Digital mammography. Left breast, MLO projection. 43-year-old patient.
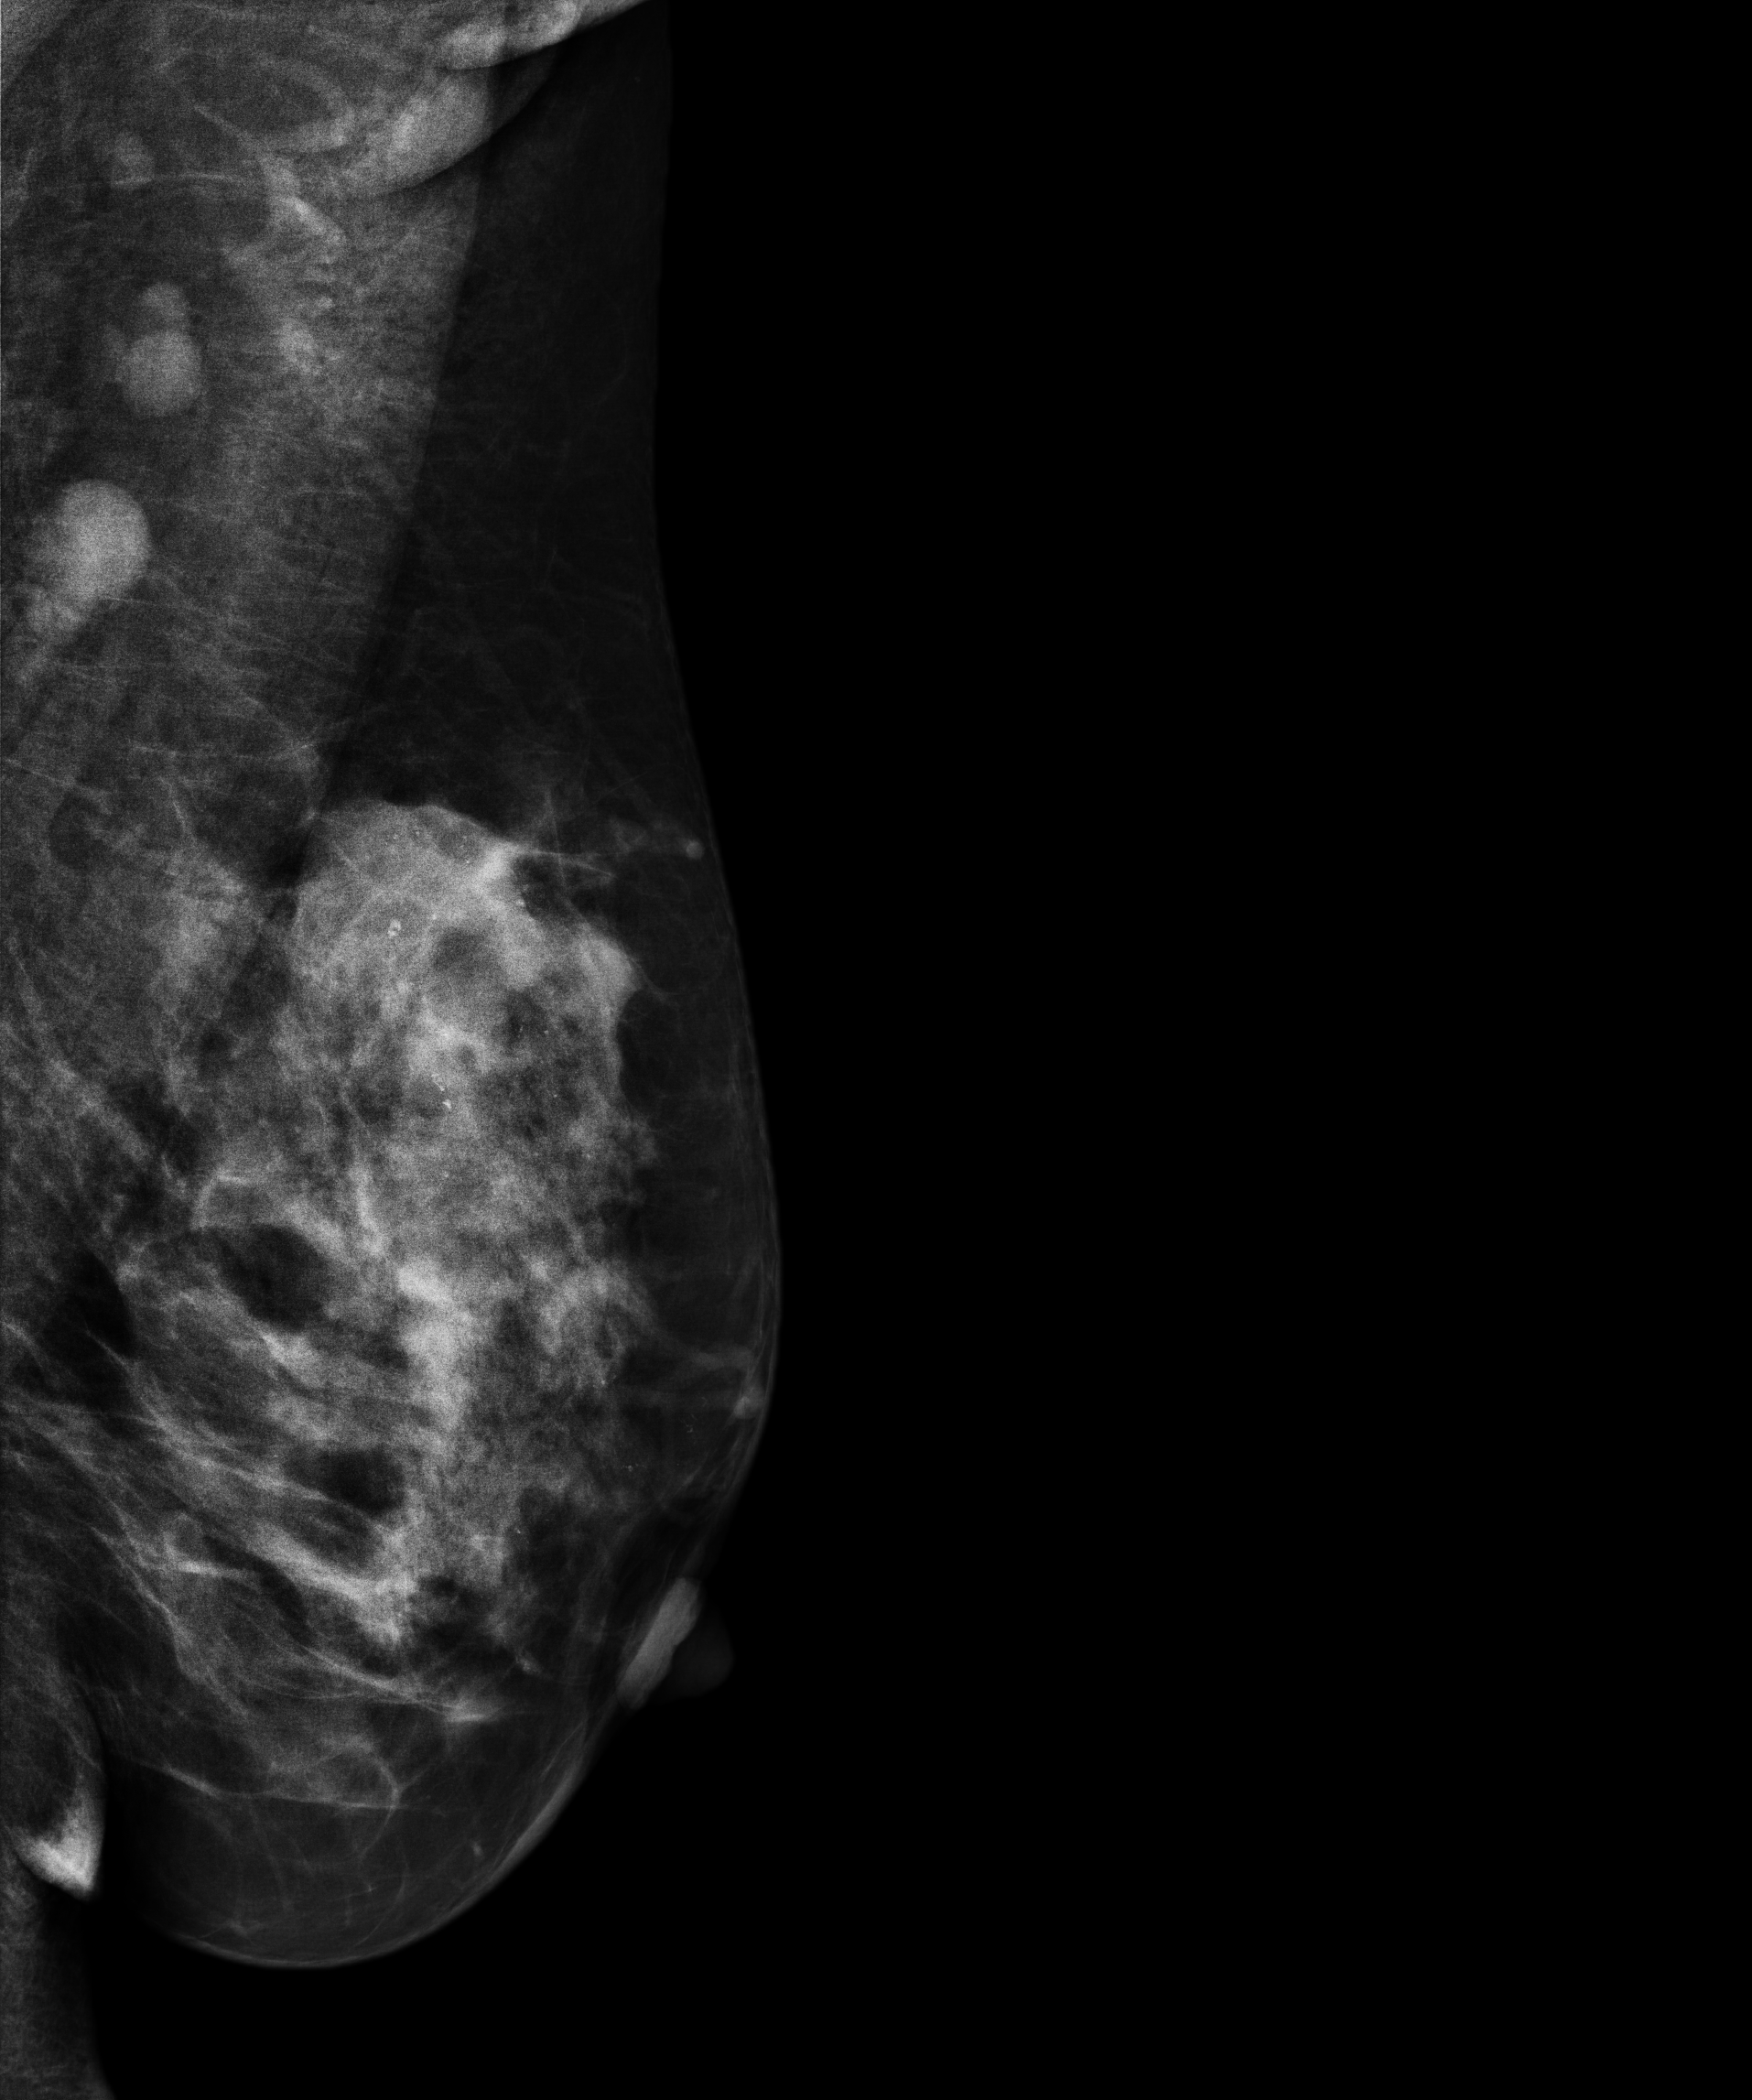
This breast has a mass and calcifications, biopsy-confirmed malignant. Molecular subtype: HER2-enriched.